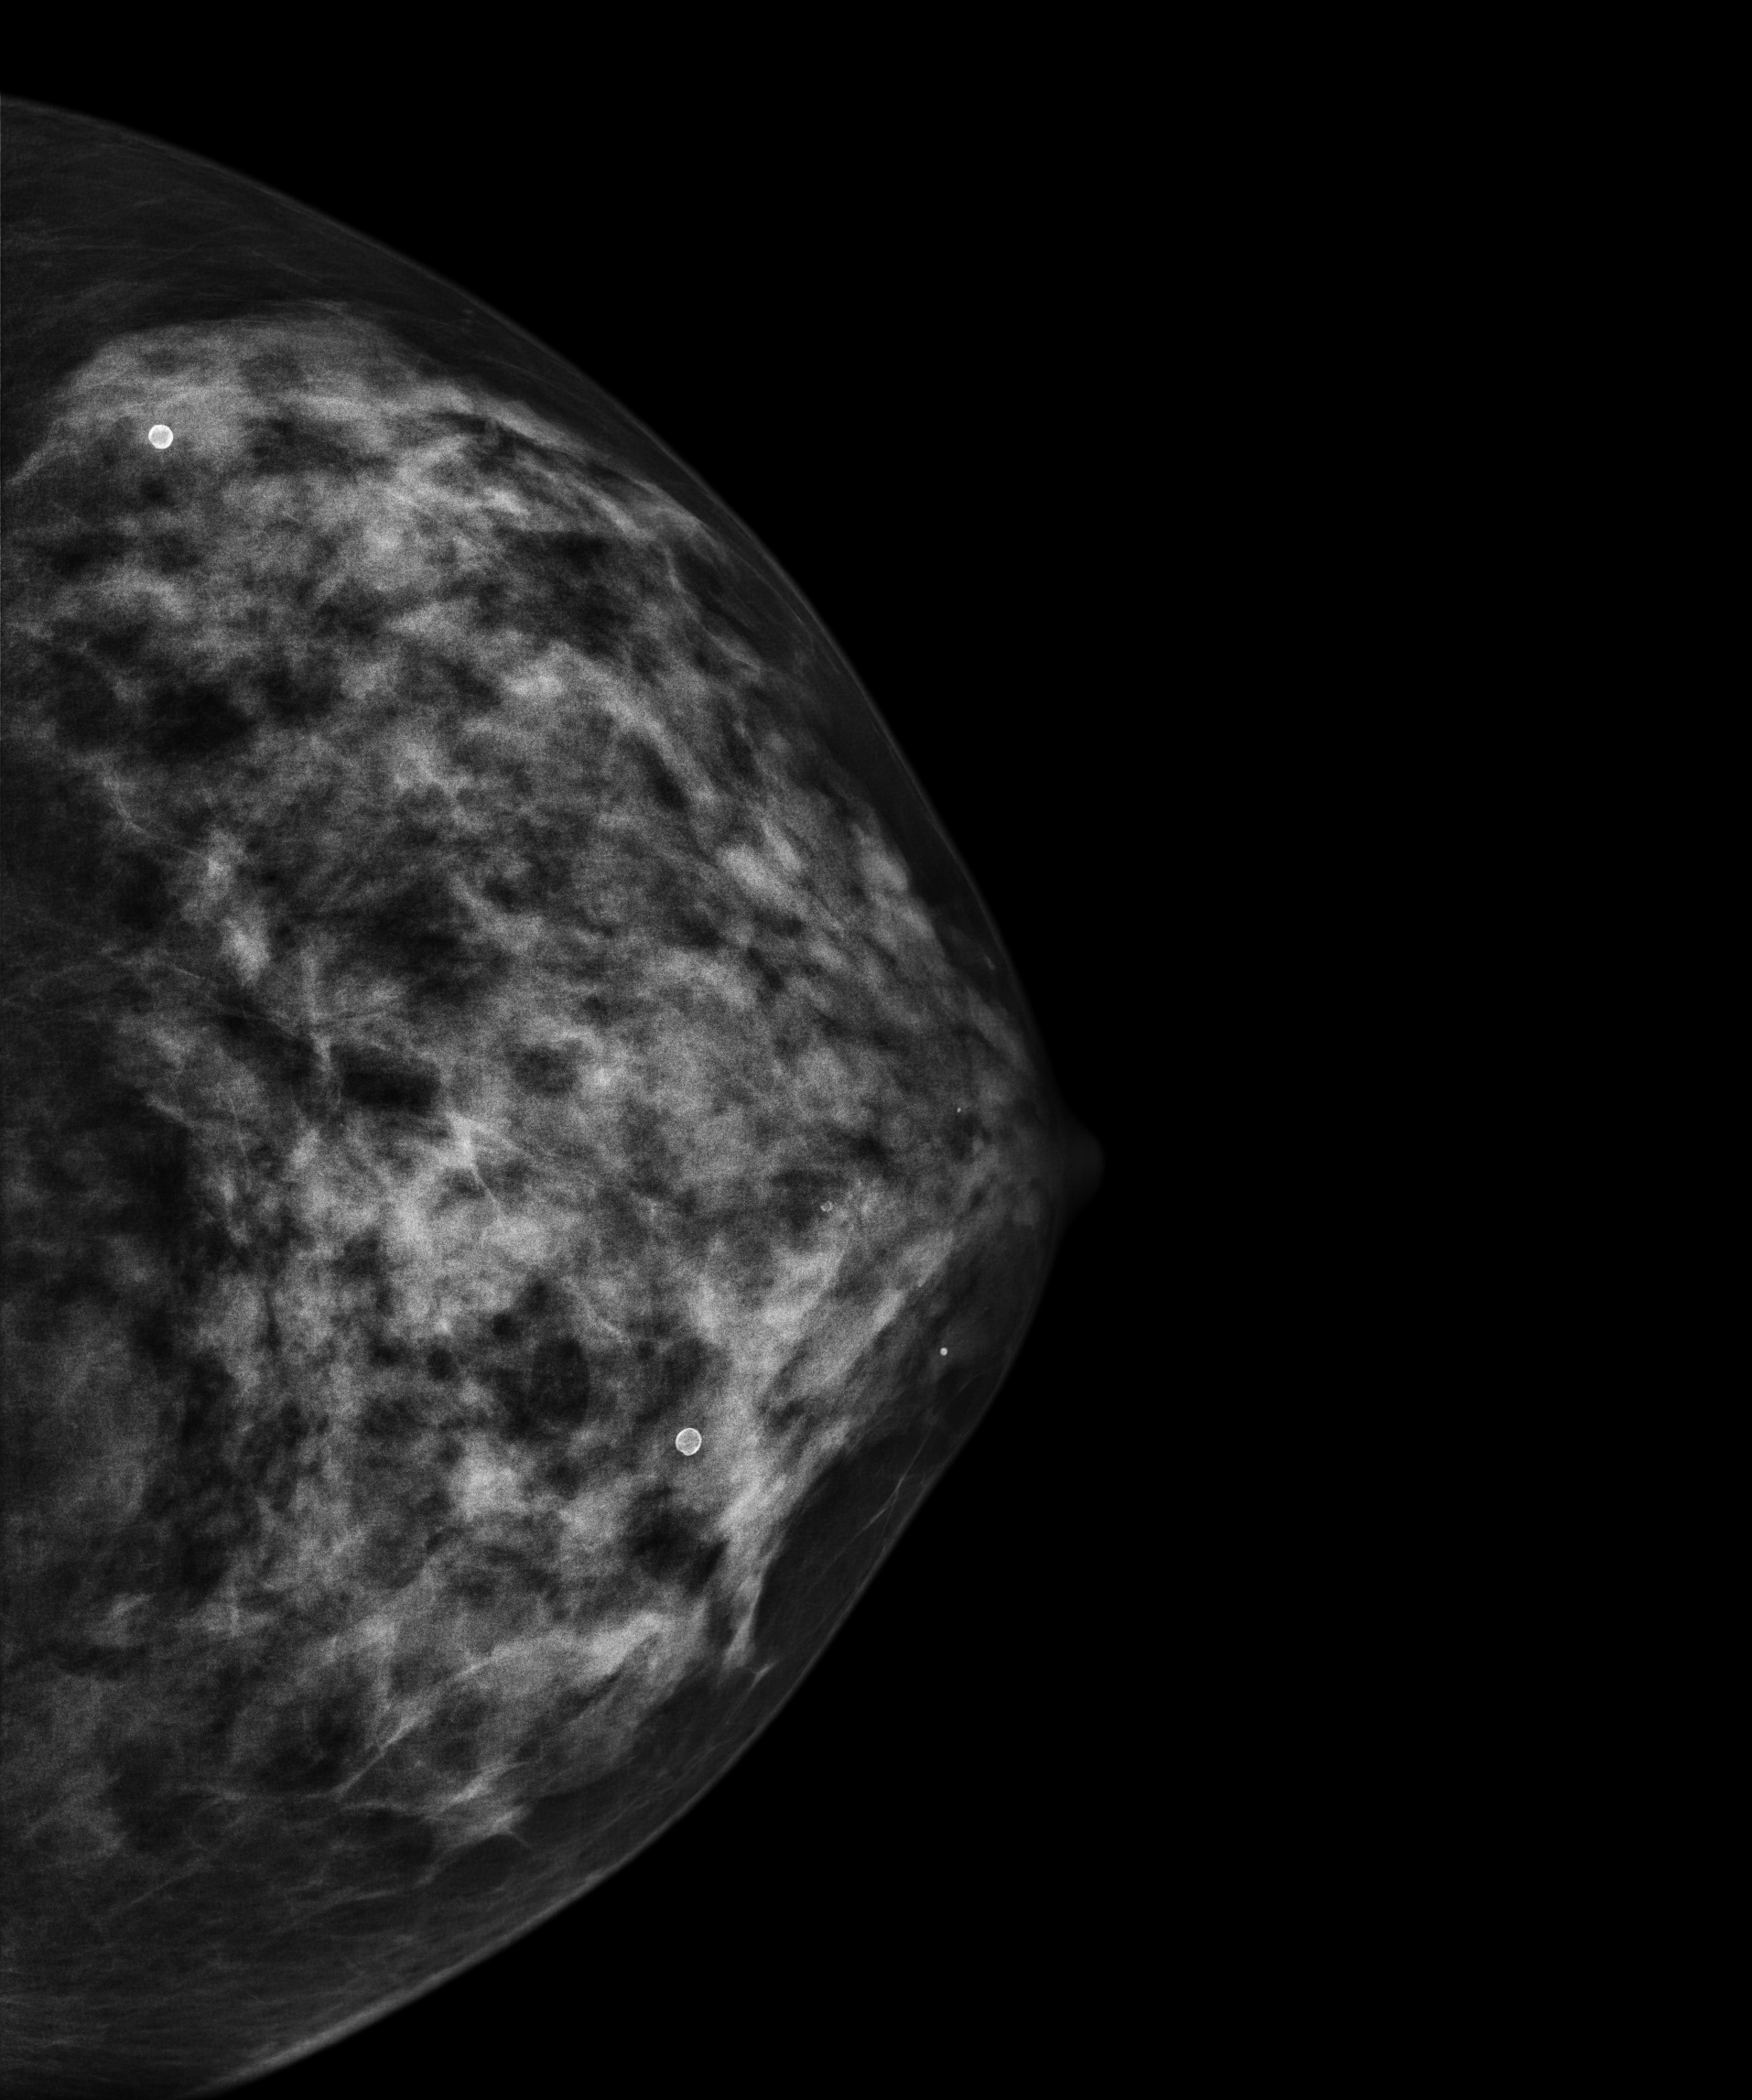
Mammogram — left cranio-caudal. 59 y/o patient.
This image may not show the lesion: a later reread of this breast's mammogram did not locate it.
This breast has calcifications, biopsy-confirmed benign.